MLO mammogram of the left breast. 56 y/o patient.
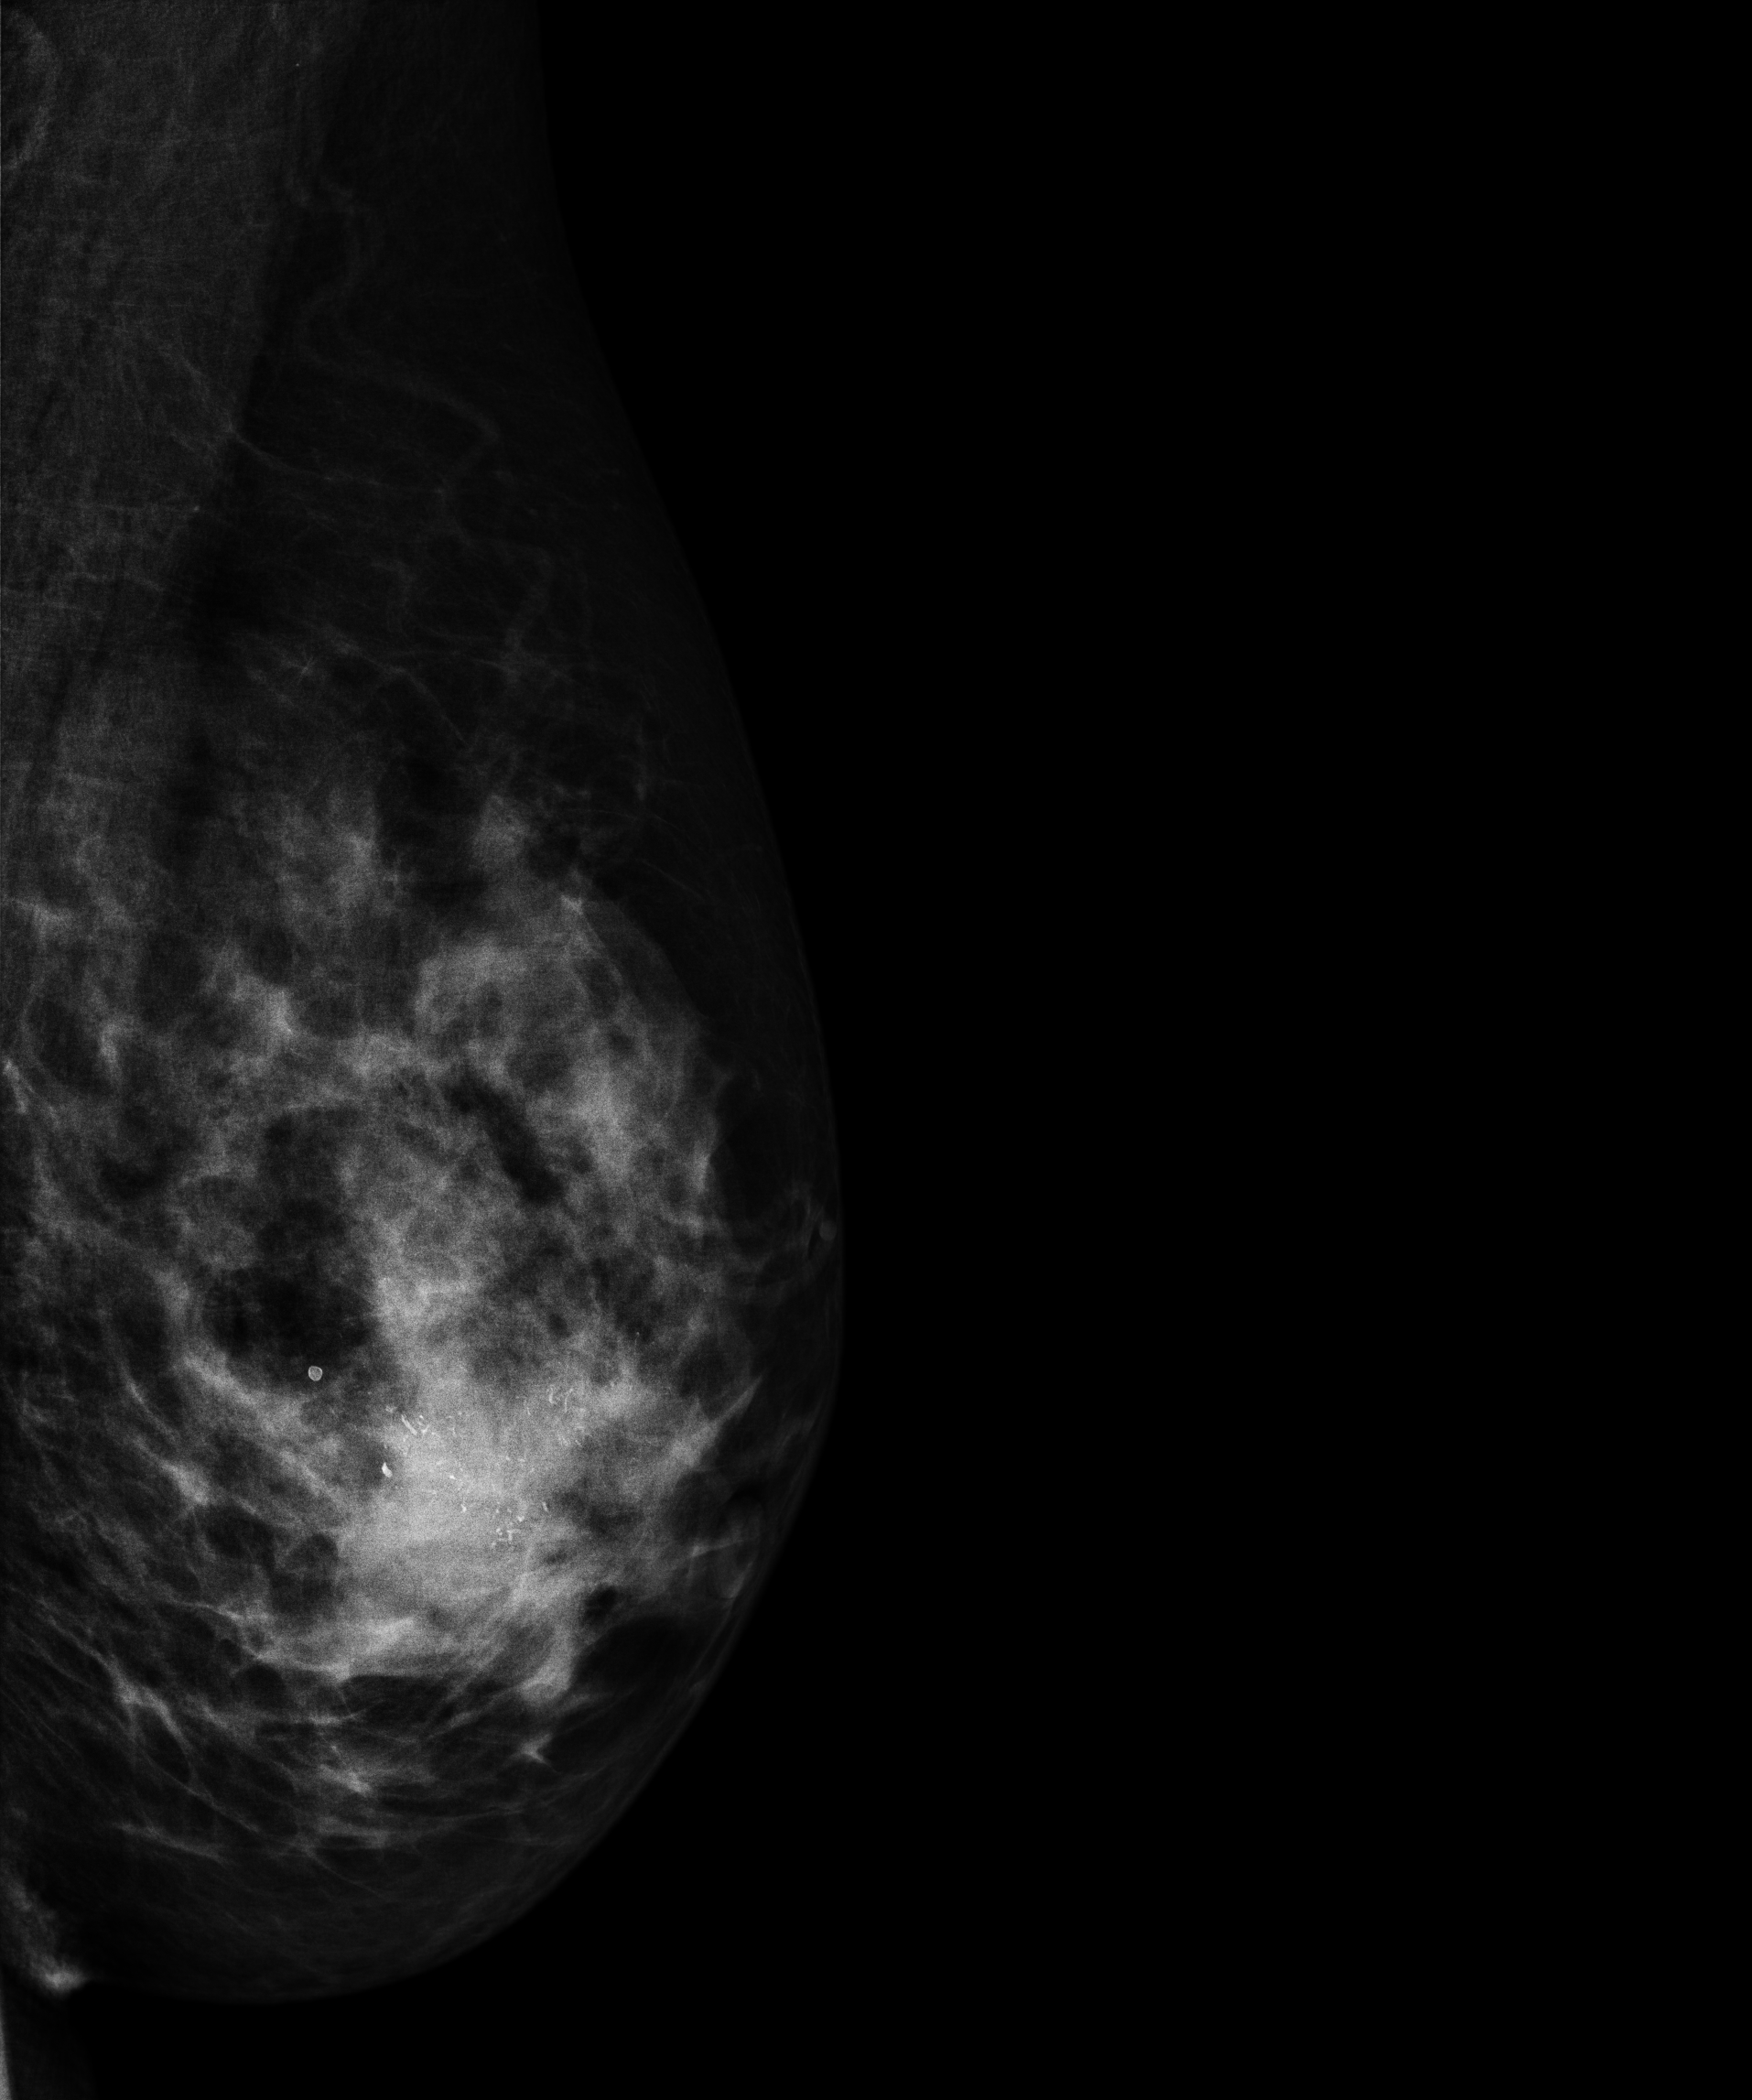
This breast has a mass and calcifications, pathology-confirmed malignant. Molecular subtype: luminal A.